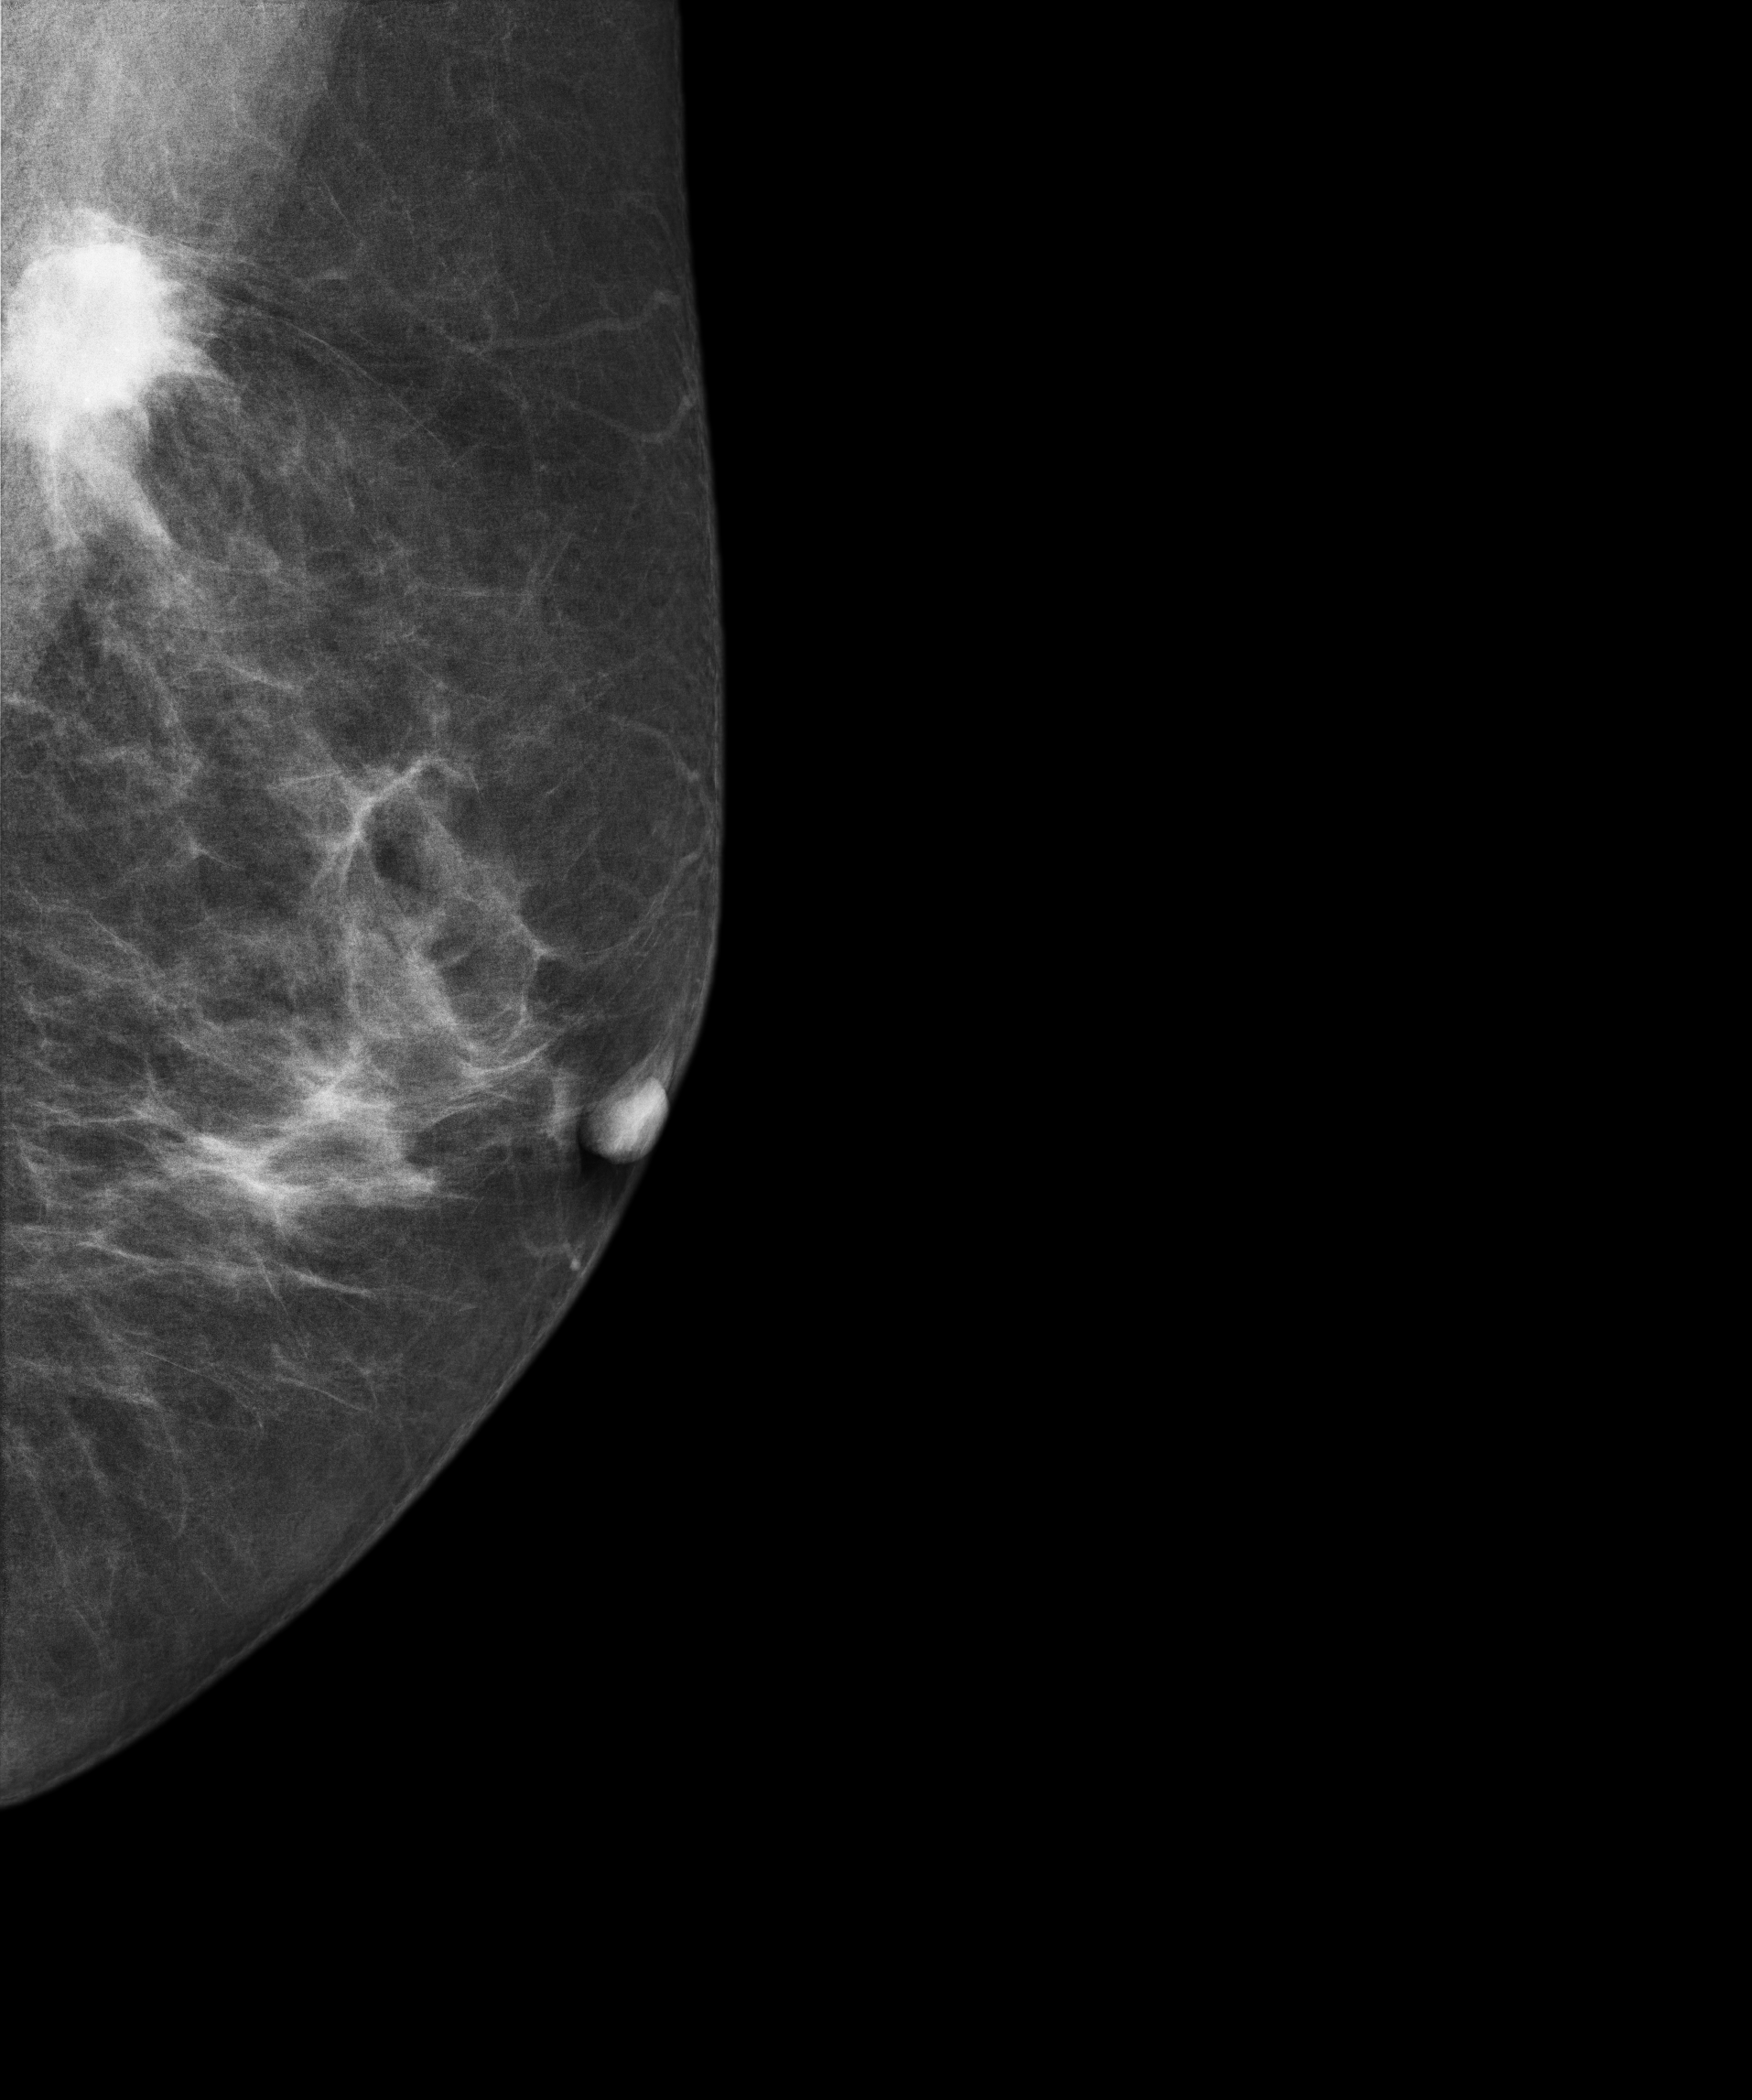
Left-breast mammogram, MLO. Patient age 64.
This breast has a mass, biopsy-confirmed malignant.